Left-breast mammogram, cranio-caudal. 44-year-old patient.
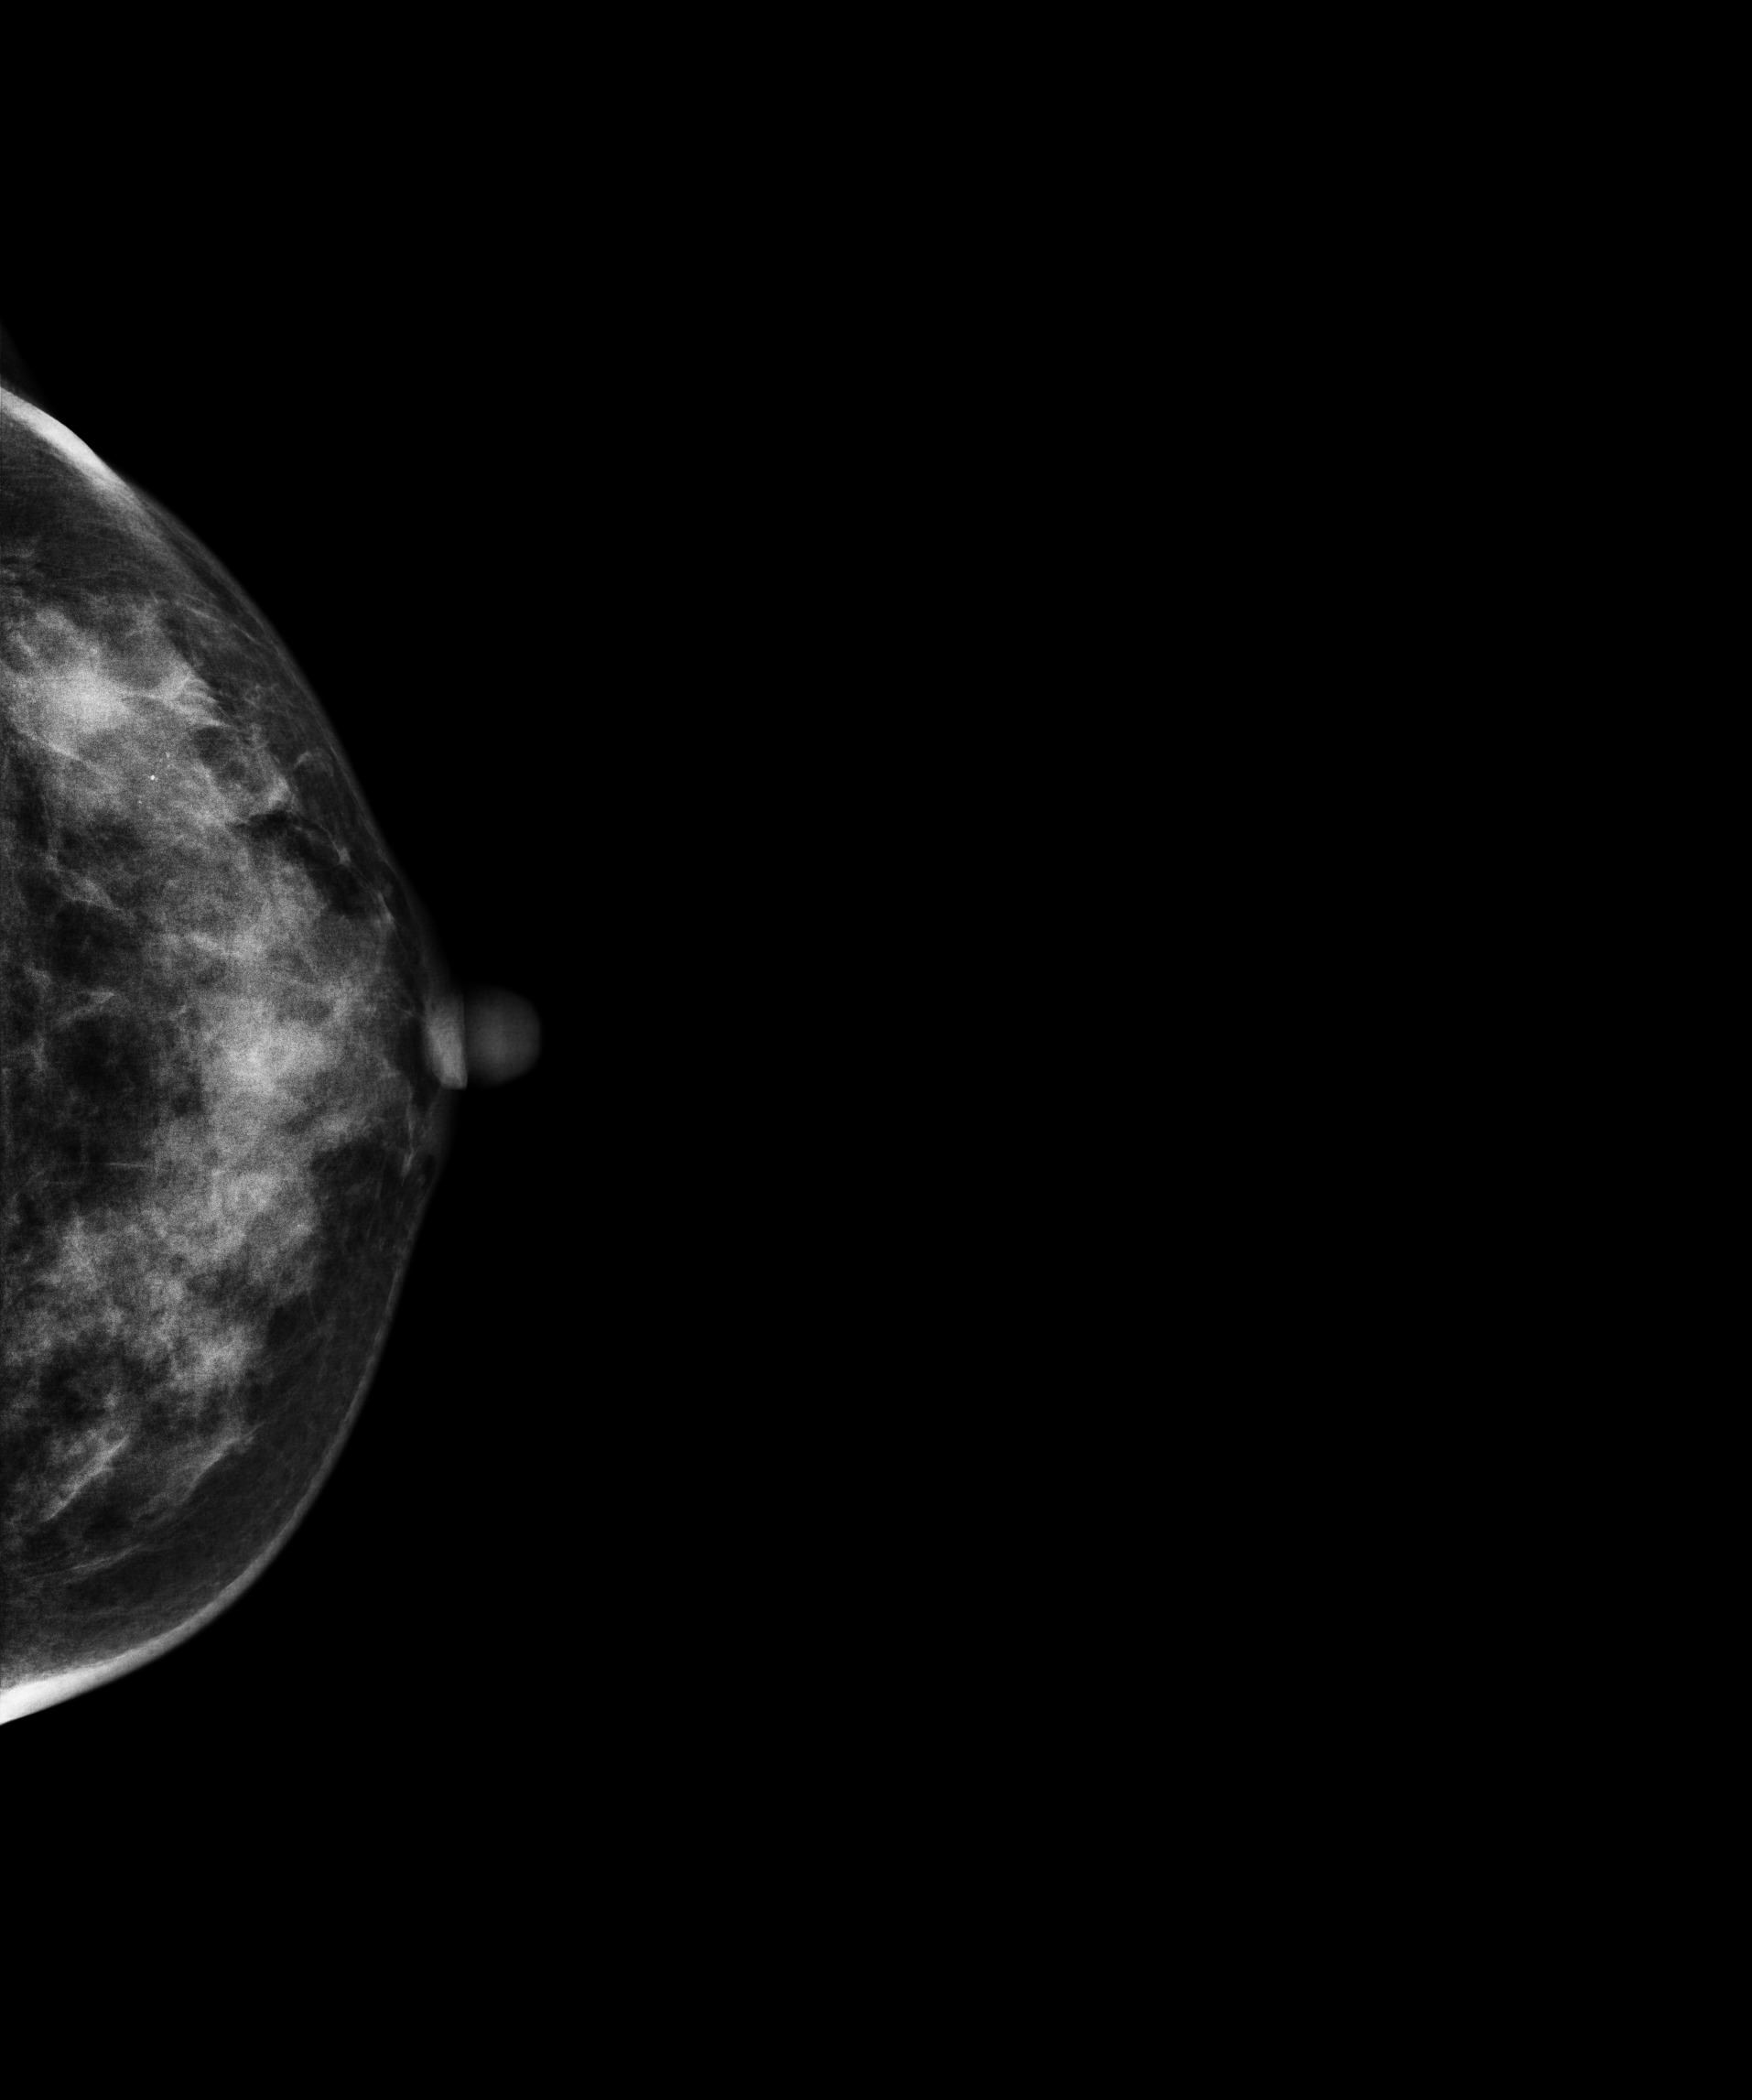
This breast has calcifications, histologically confirmed malignant. Molecular subtype: luminal B.